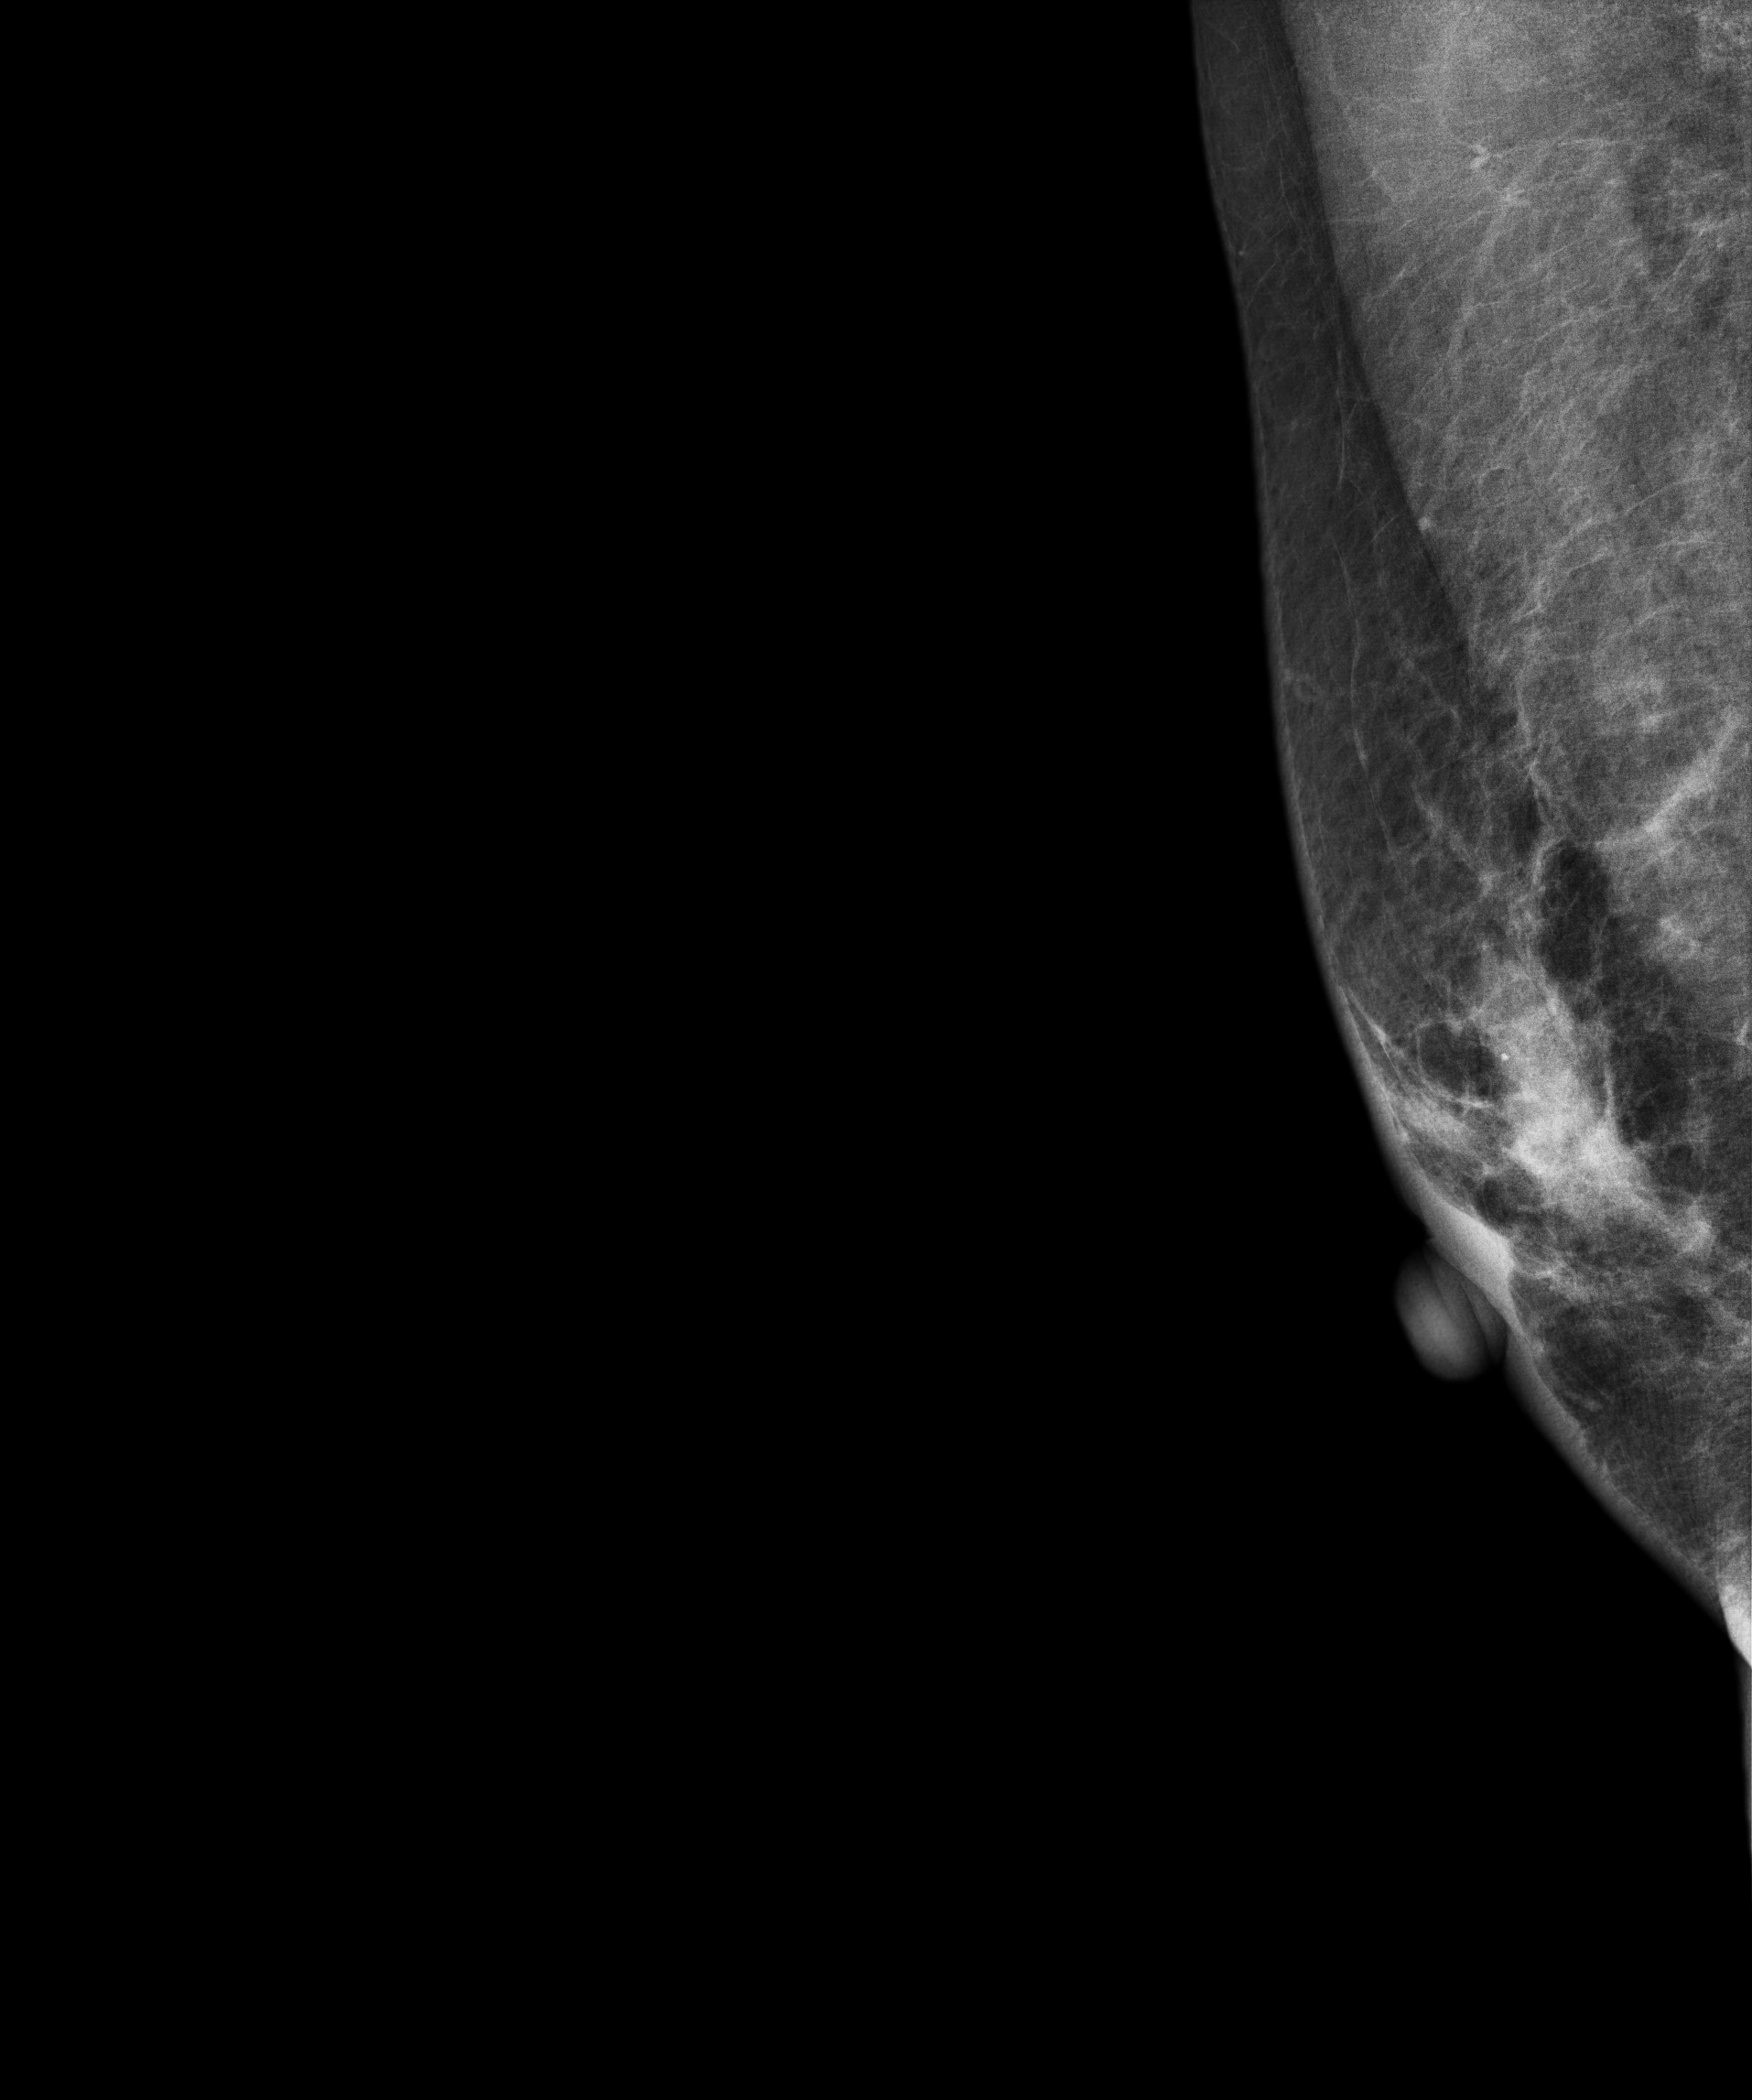
Mammogram — right MLO. 51-year-old patient.
This breast has a mass and calcifications, biopsy-confirmed malignant. Molecular subtype: luminal A.